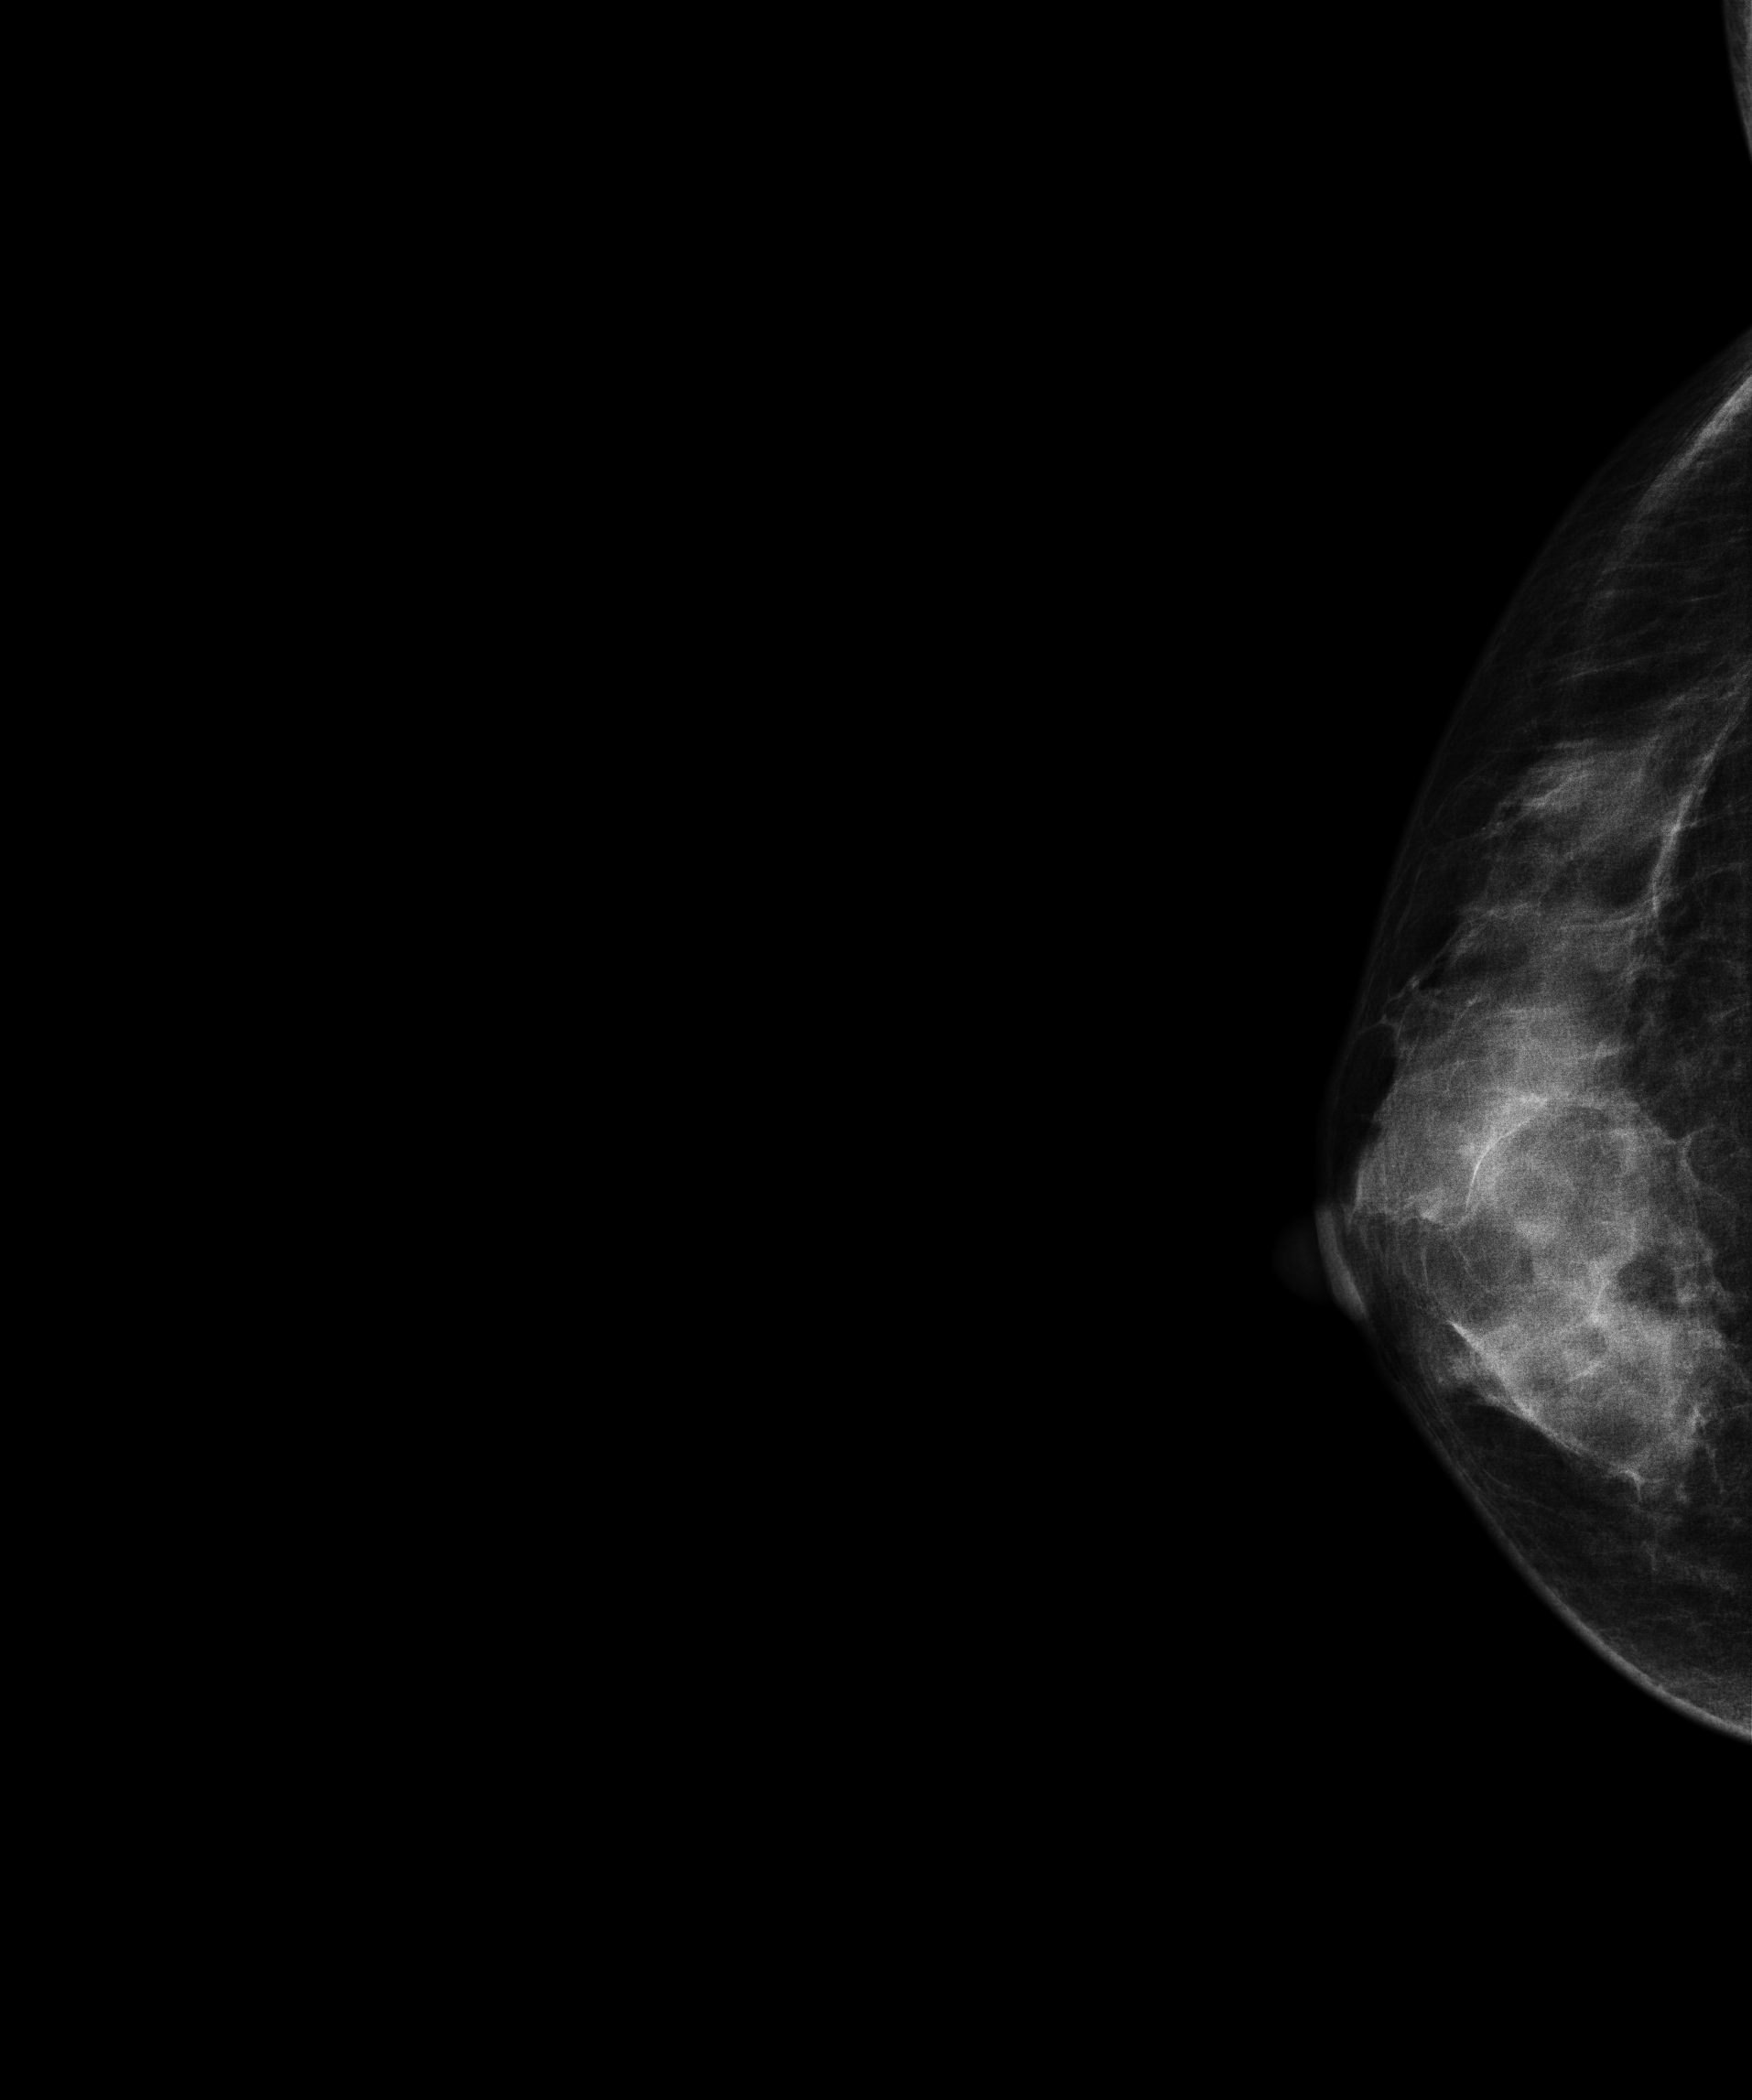
Mammogram, right breast, cranio-caudal view. Patient age 46.
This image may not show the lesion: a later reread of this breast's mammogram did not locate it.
This breast has a mass, histologically confirmed benign.